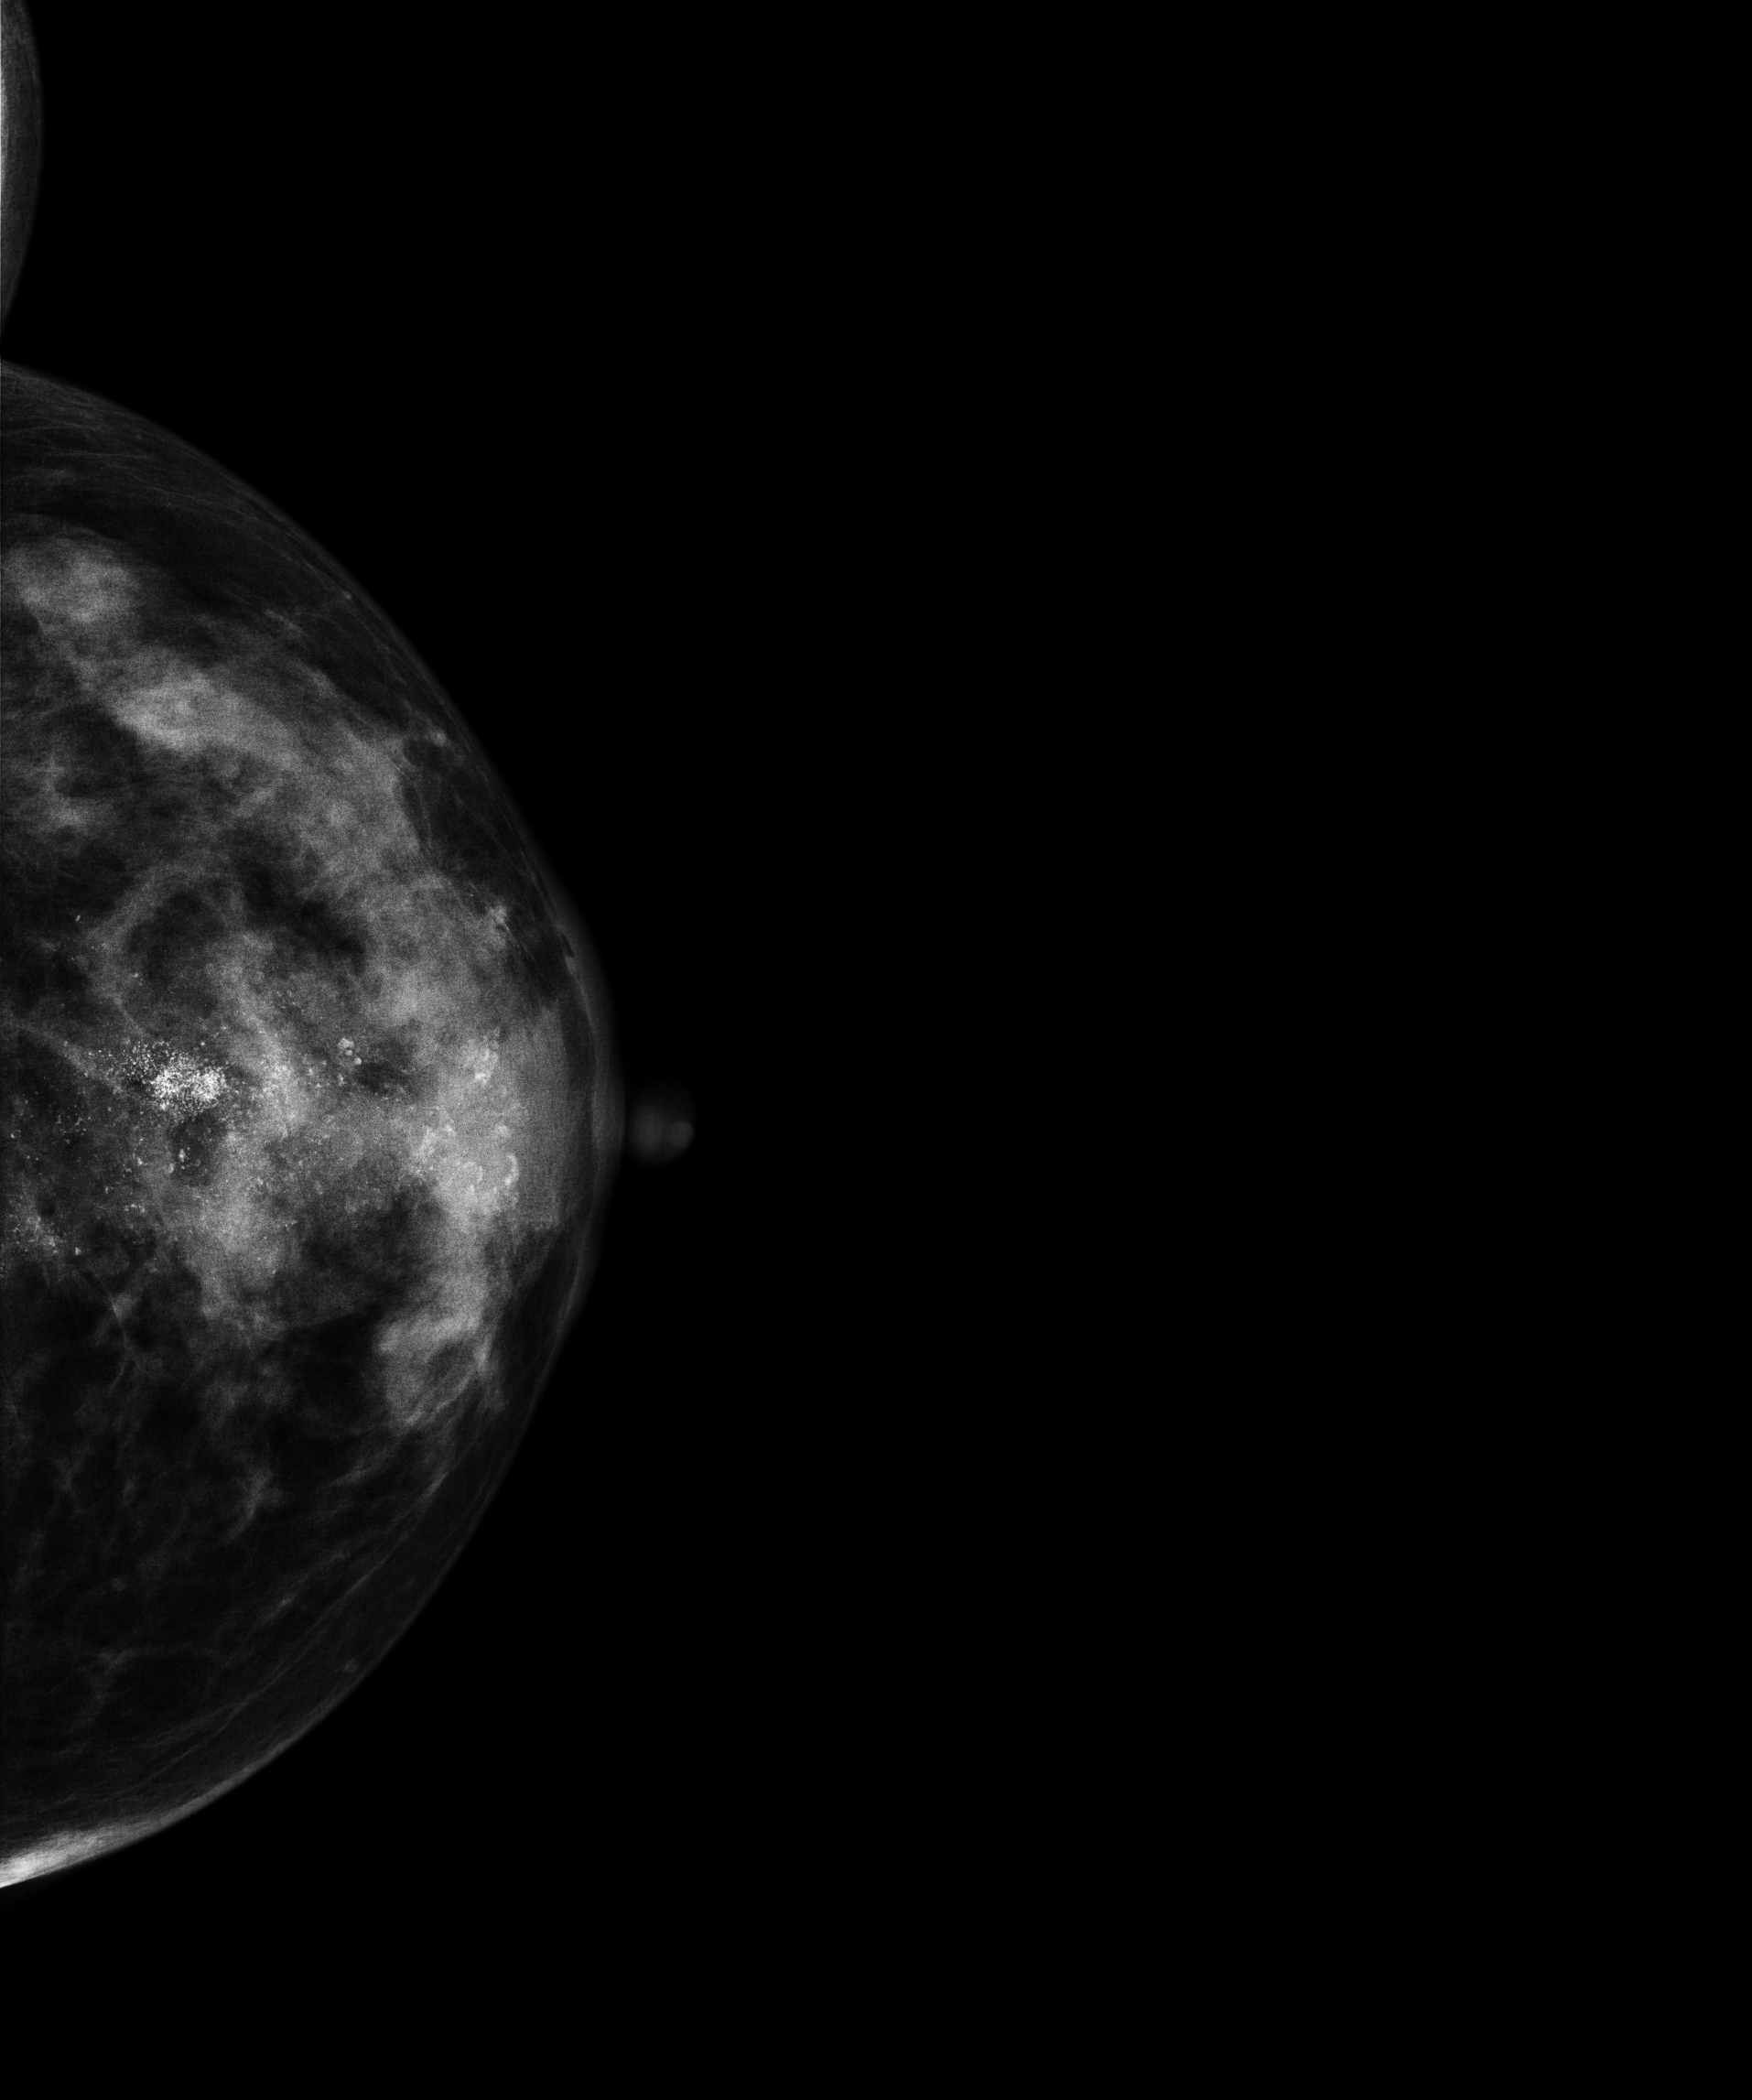
Digital mammography. Left breast, cranio-caudal projection. 50-year-old patient.
This breast has a mass and calcifications, histologically confirmed malignant. Molecular subtype: luminal B.